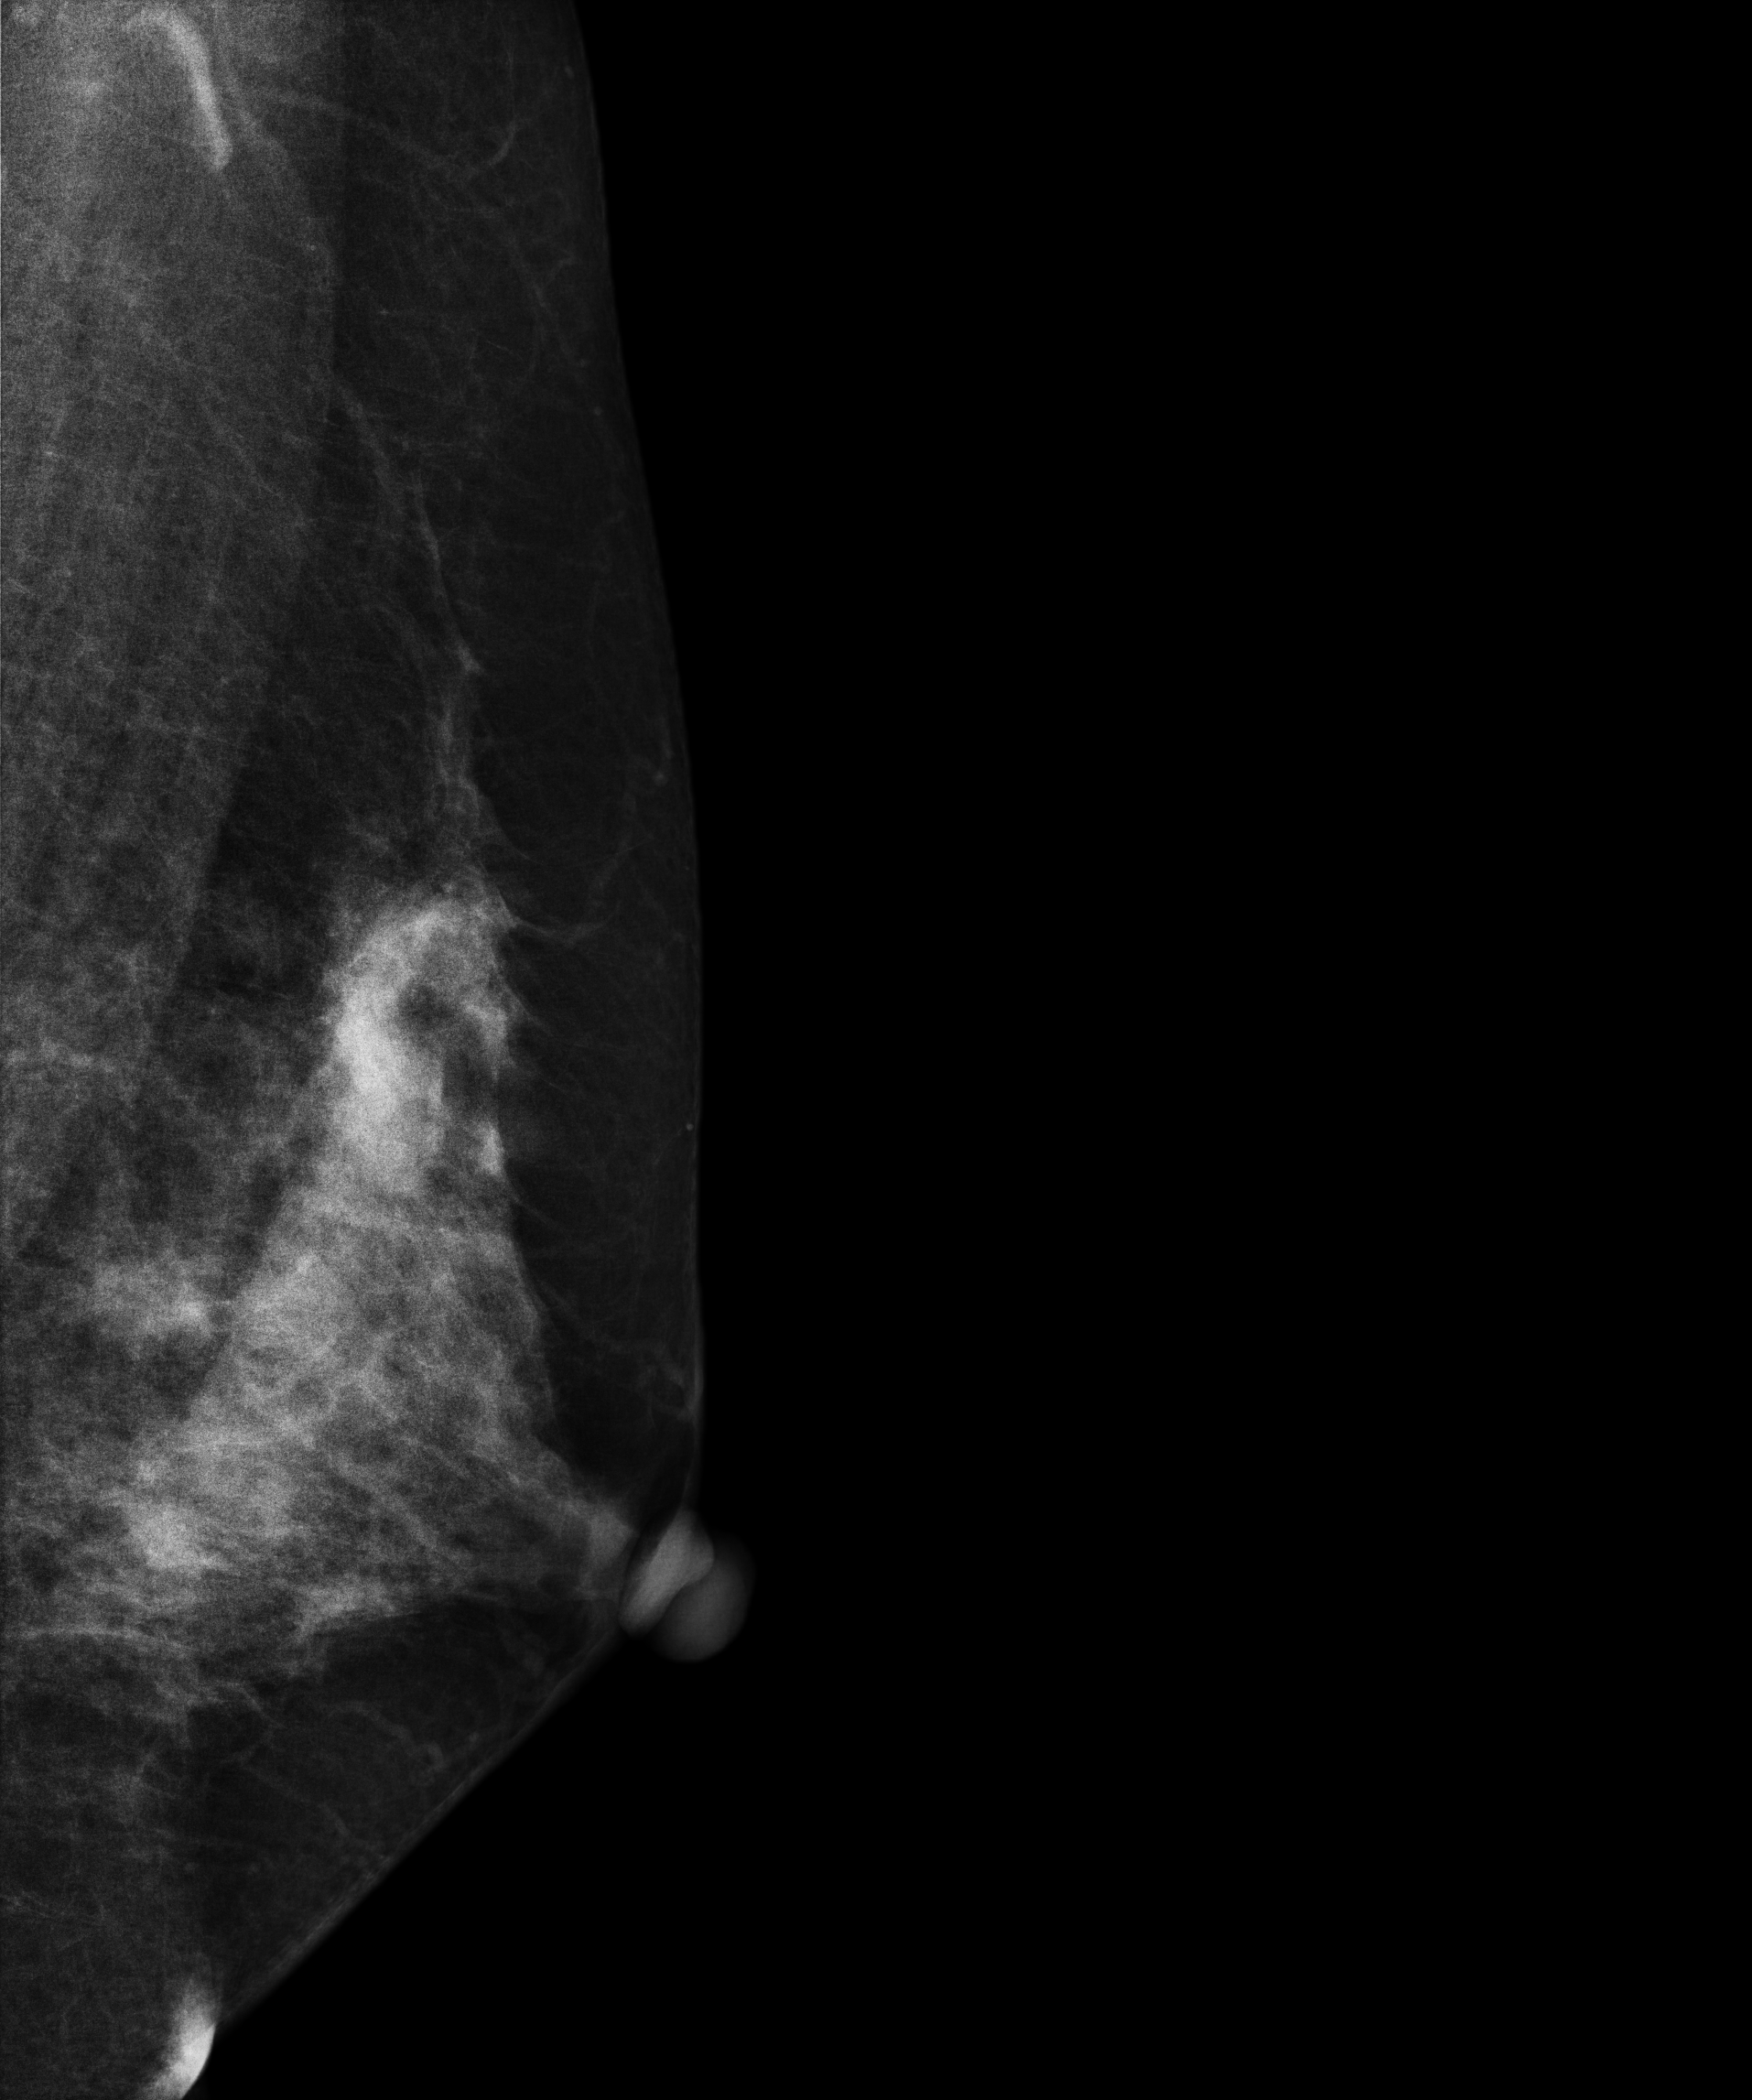
Mammogram — left medio-lateral oblique. 39 y/o patient.
Contralateral breast — no documented abnormality on this side.